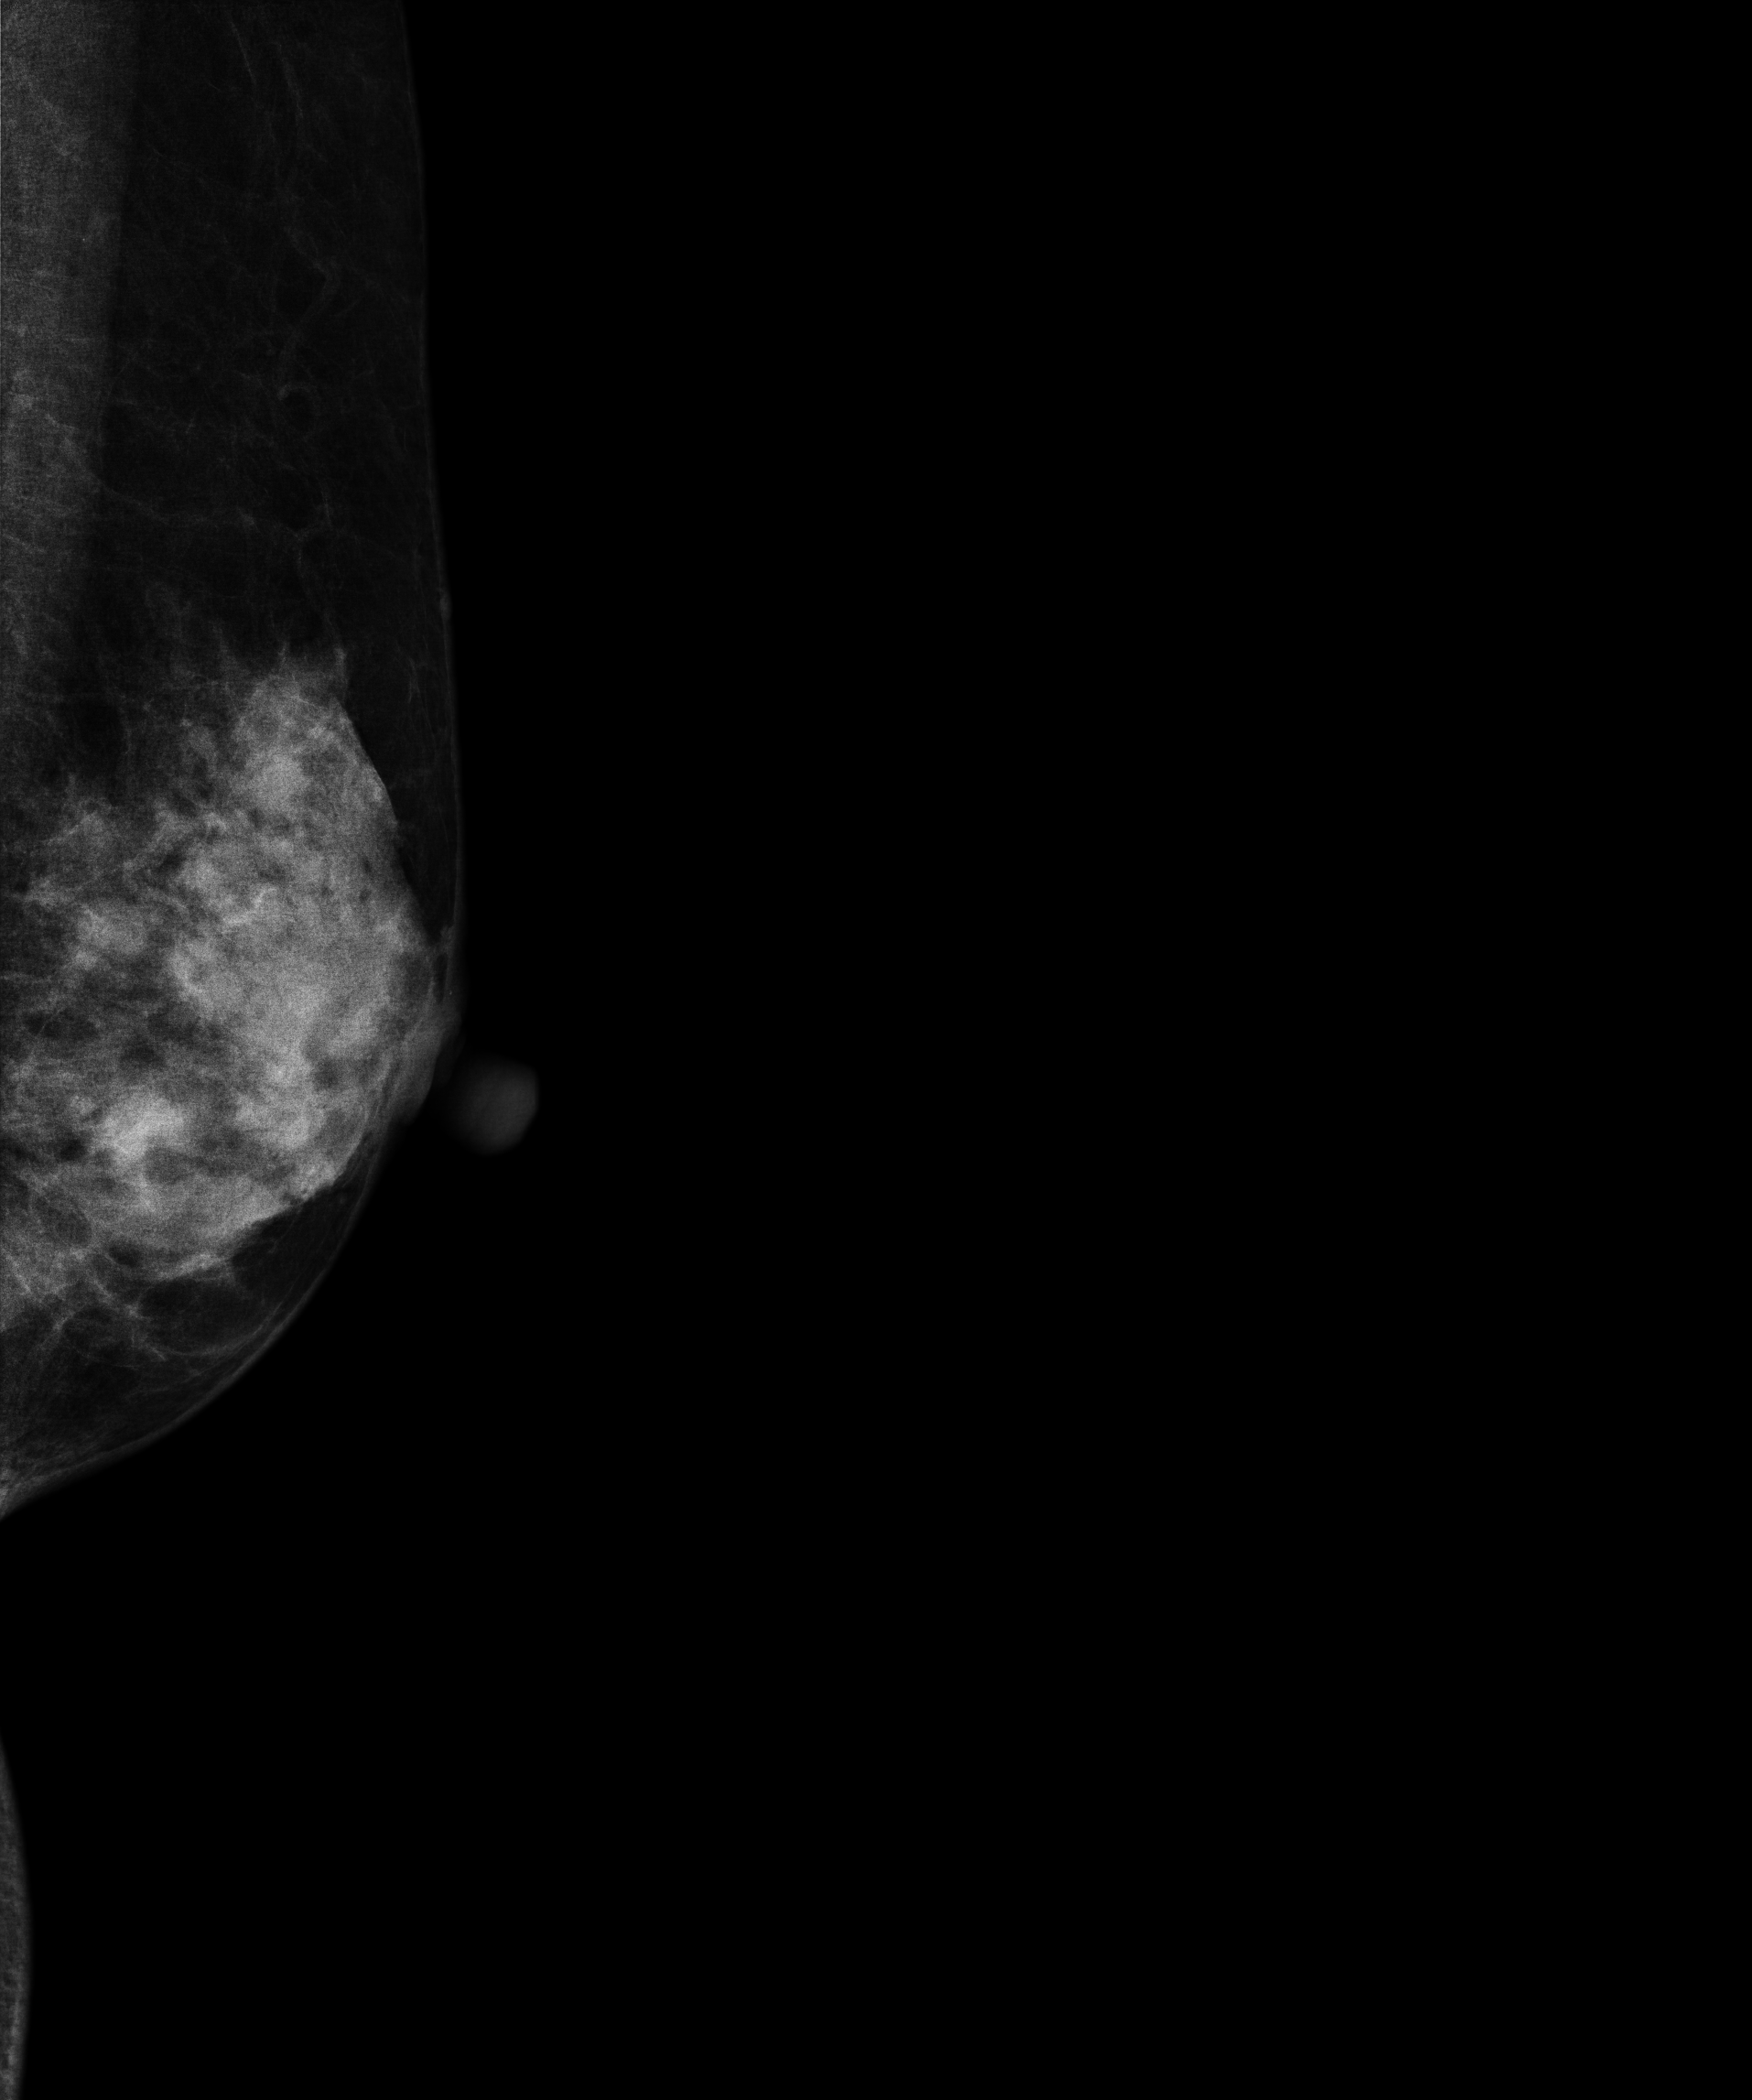
Medio-lateral oblique mammogram of the left breast. 57-year-old patient.
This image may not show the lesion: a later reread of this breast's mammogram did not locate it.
This breast has a mass, biopsy-confirmed malignant. Molecular subtype: luminal B.